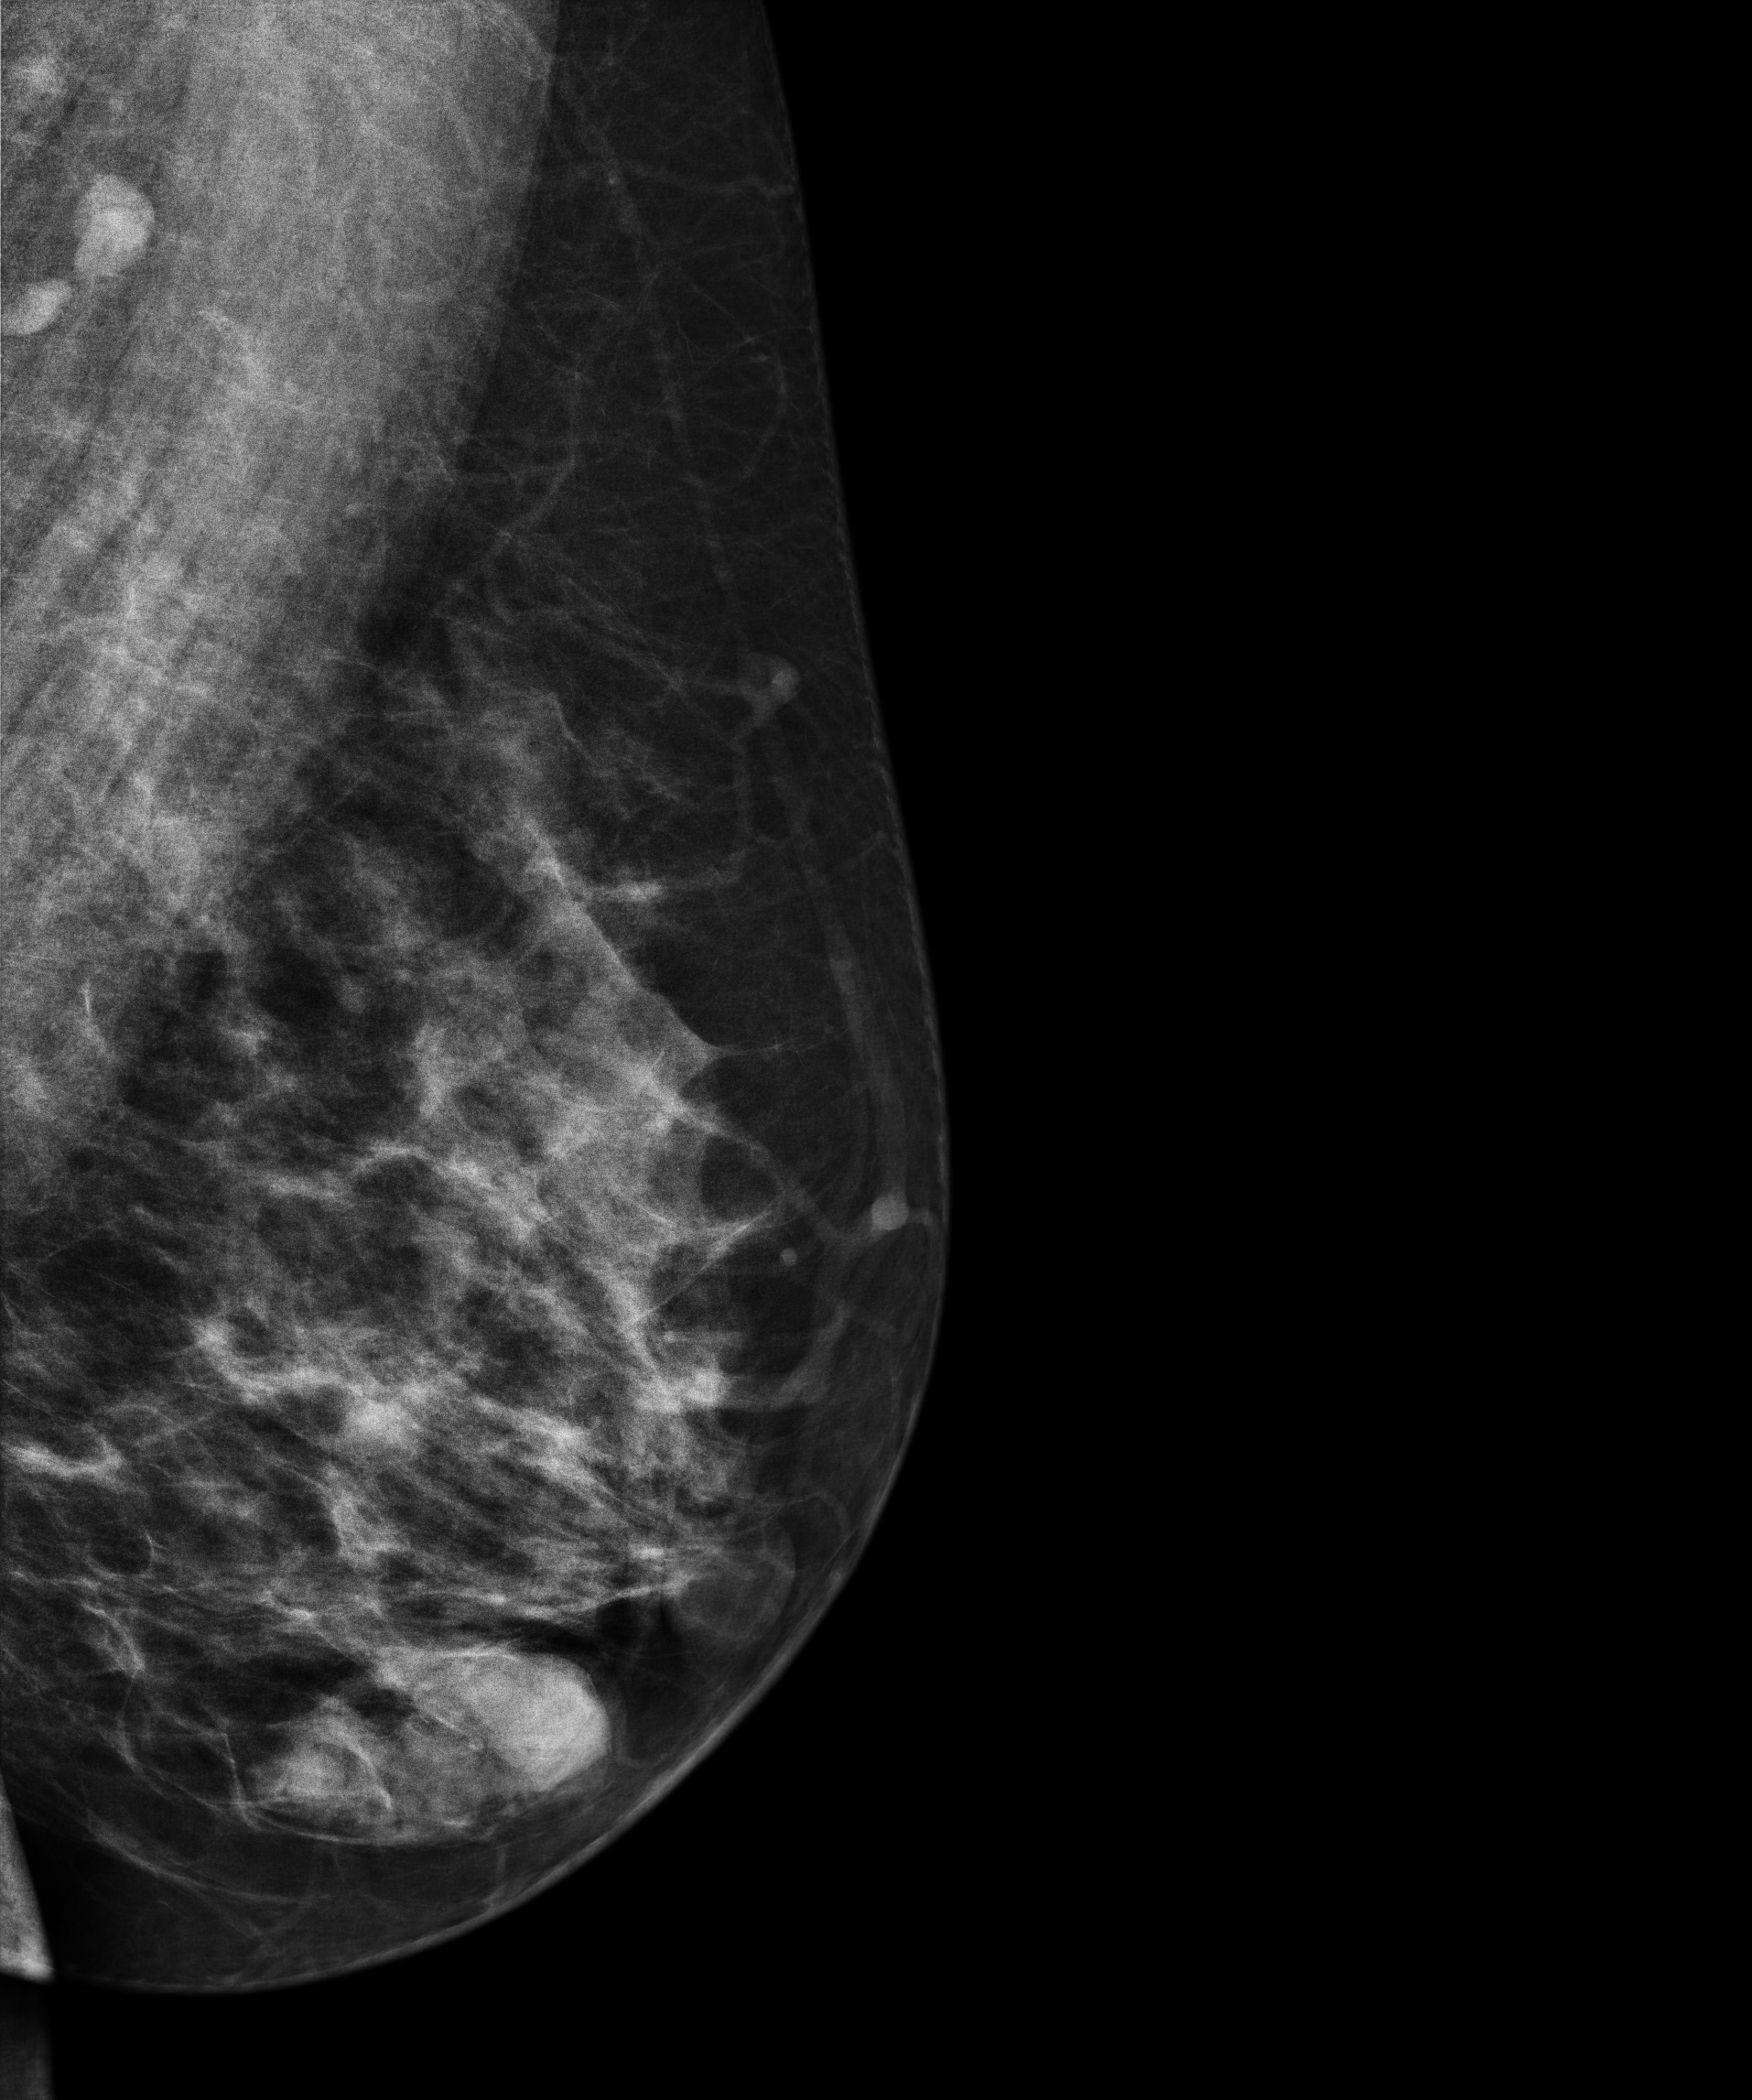
Digital mammography. Left breast, MLO projection. Patient age 47.
This breast has a mass, pathology-confirmed benign.